Cranio-caudal mammogram of the left breast. 46-year-old patient.
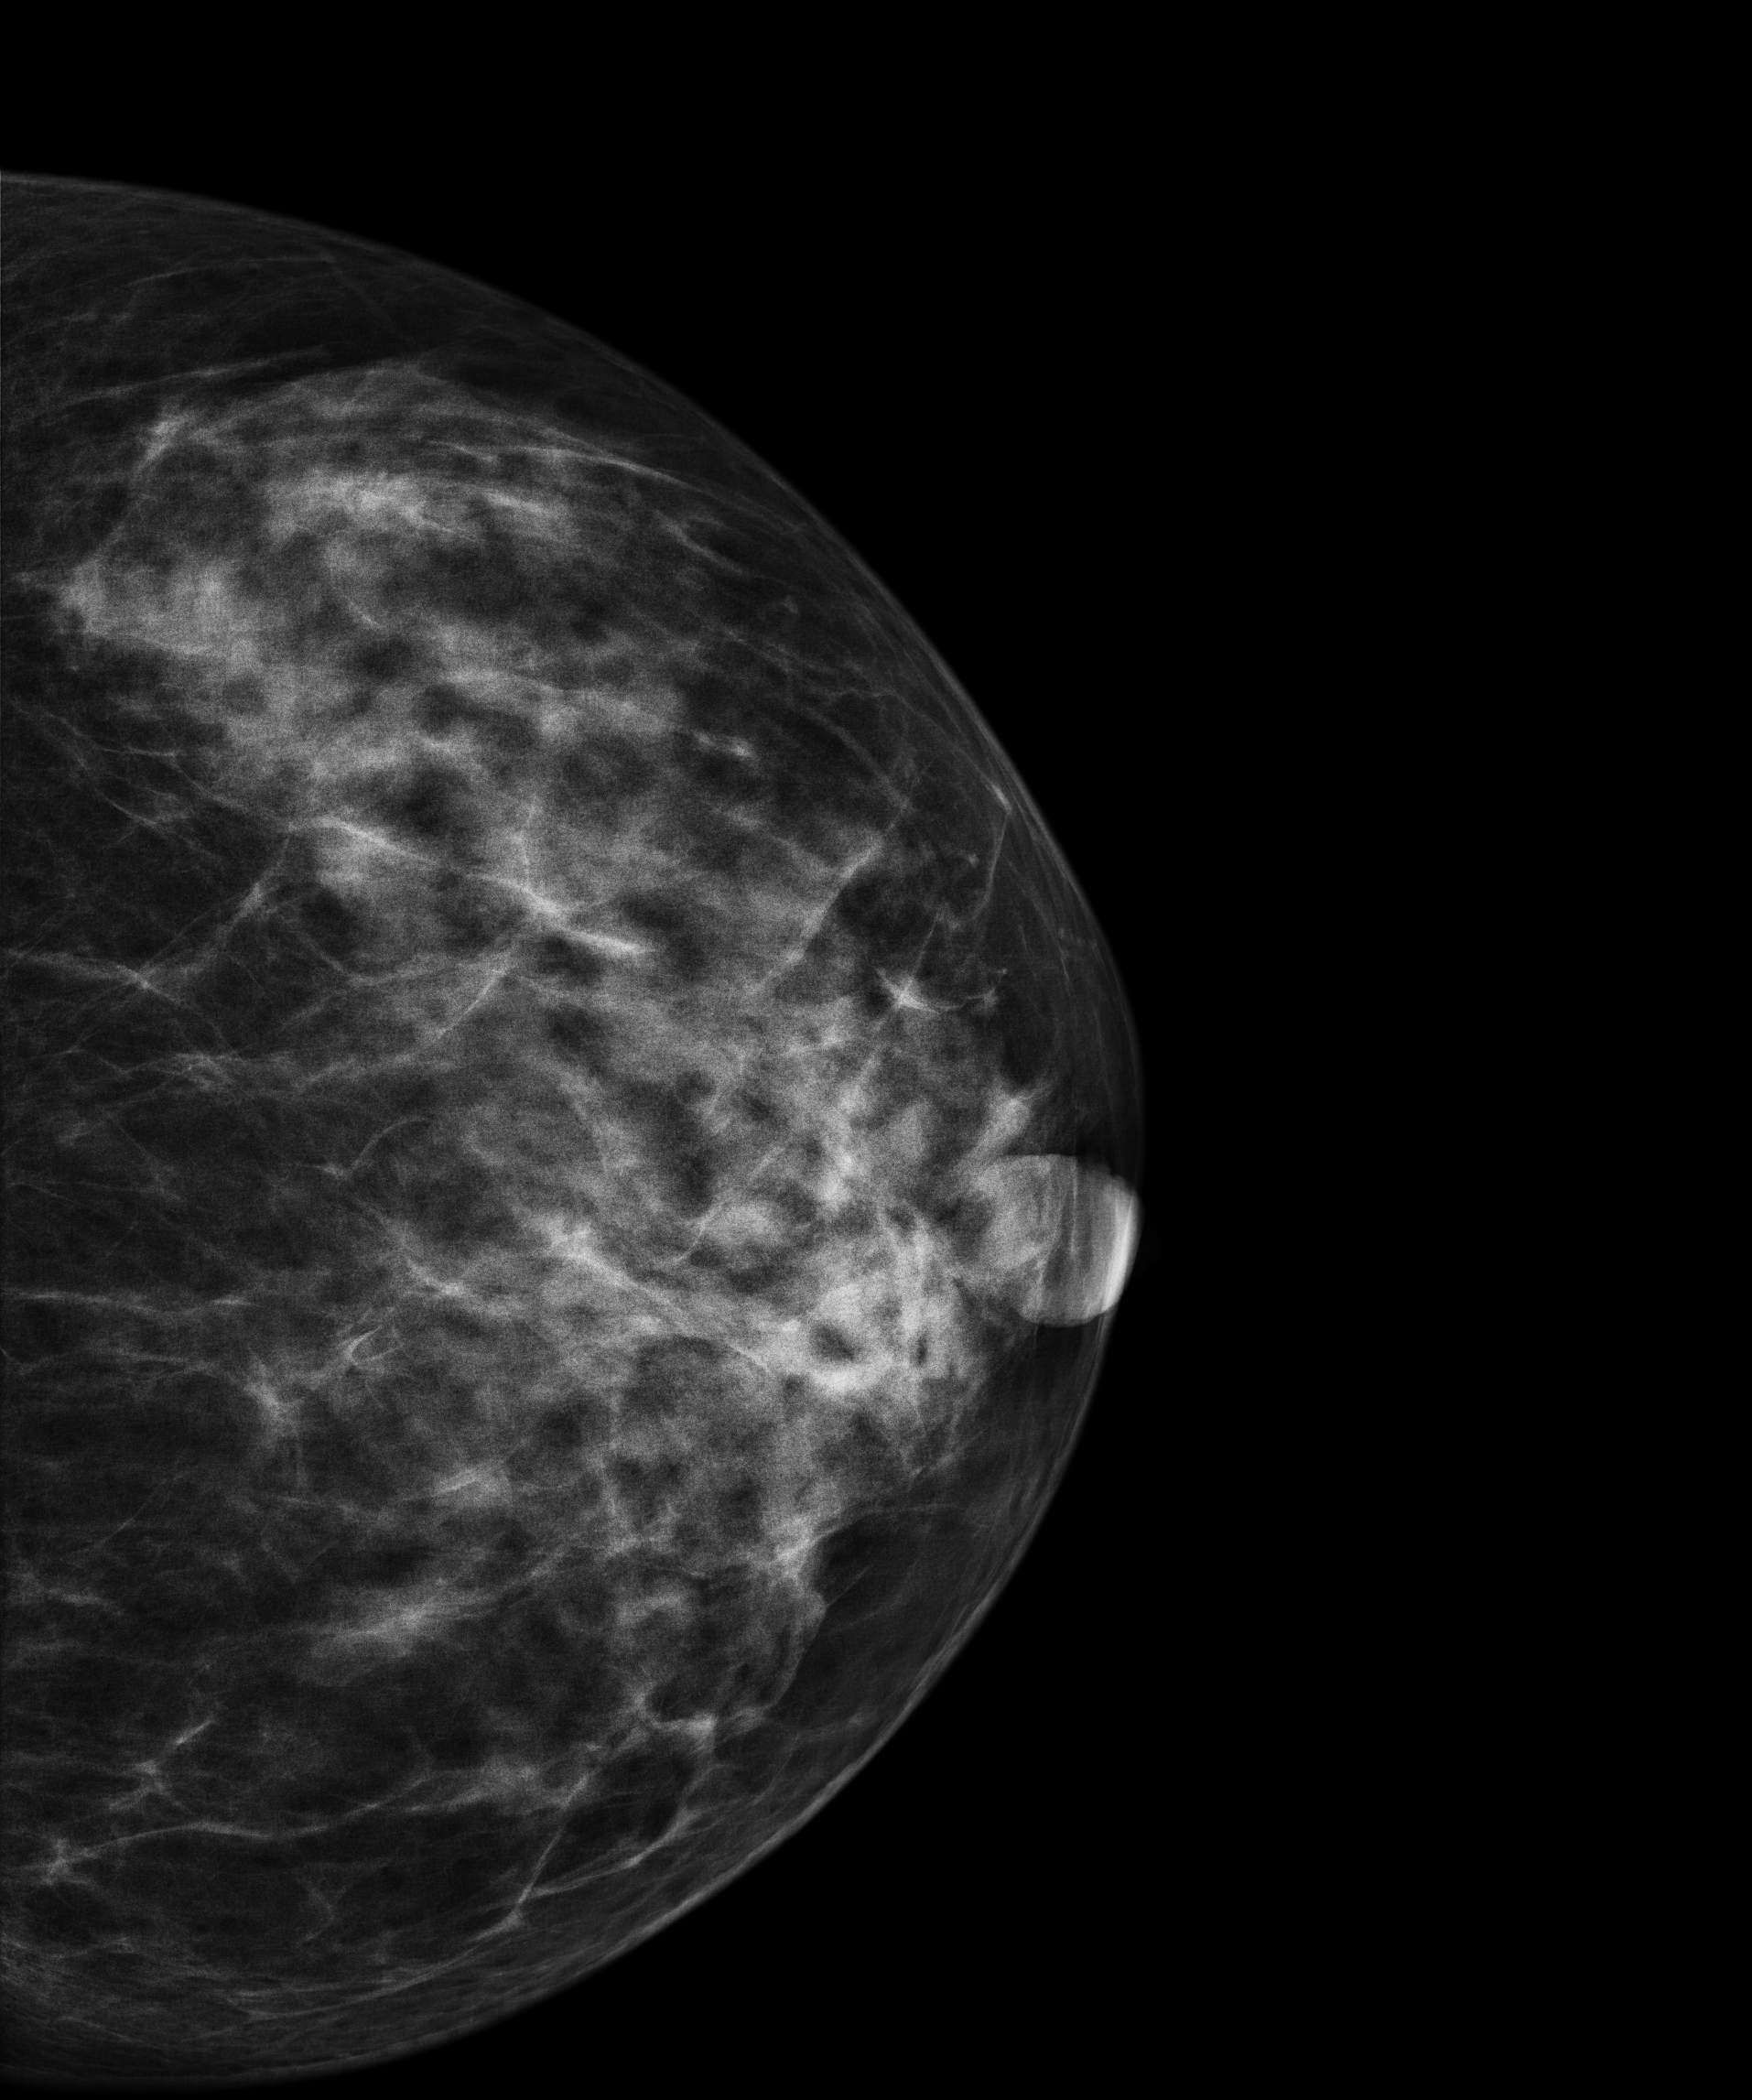
Contralateral breast — no documented abnormality on this side.